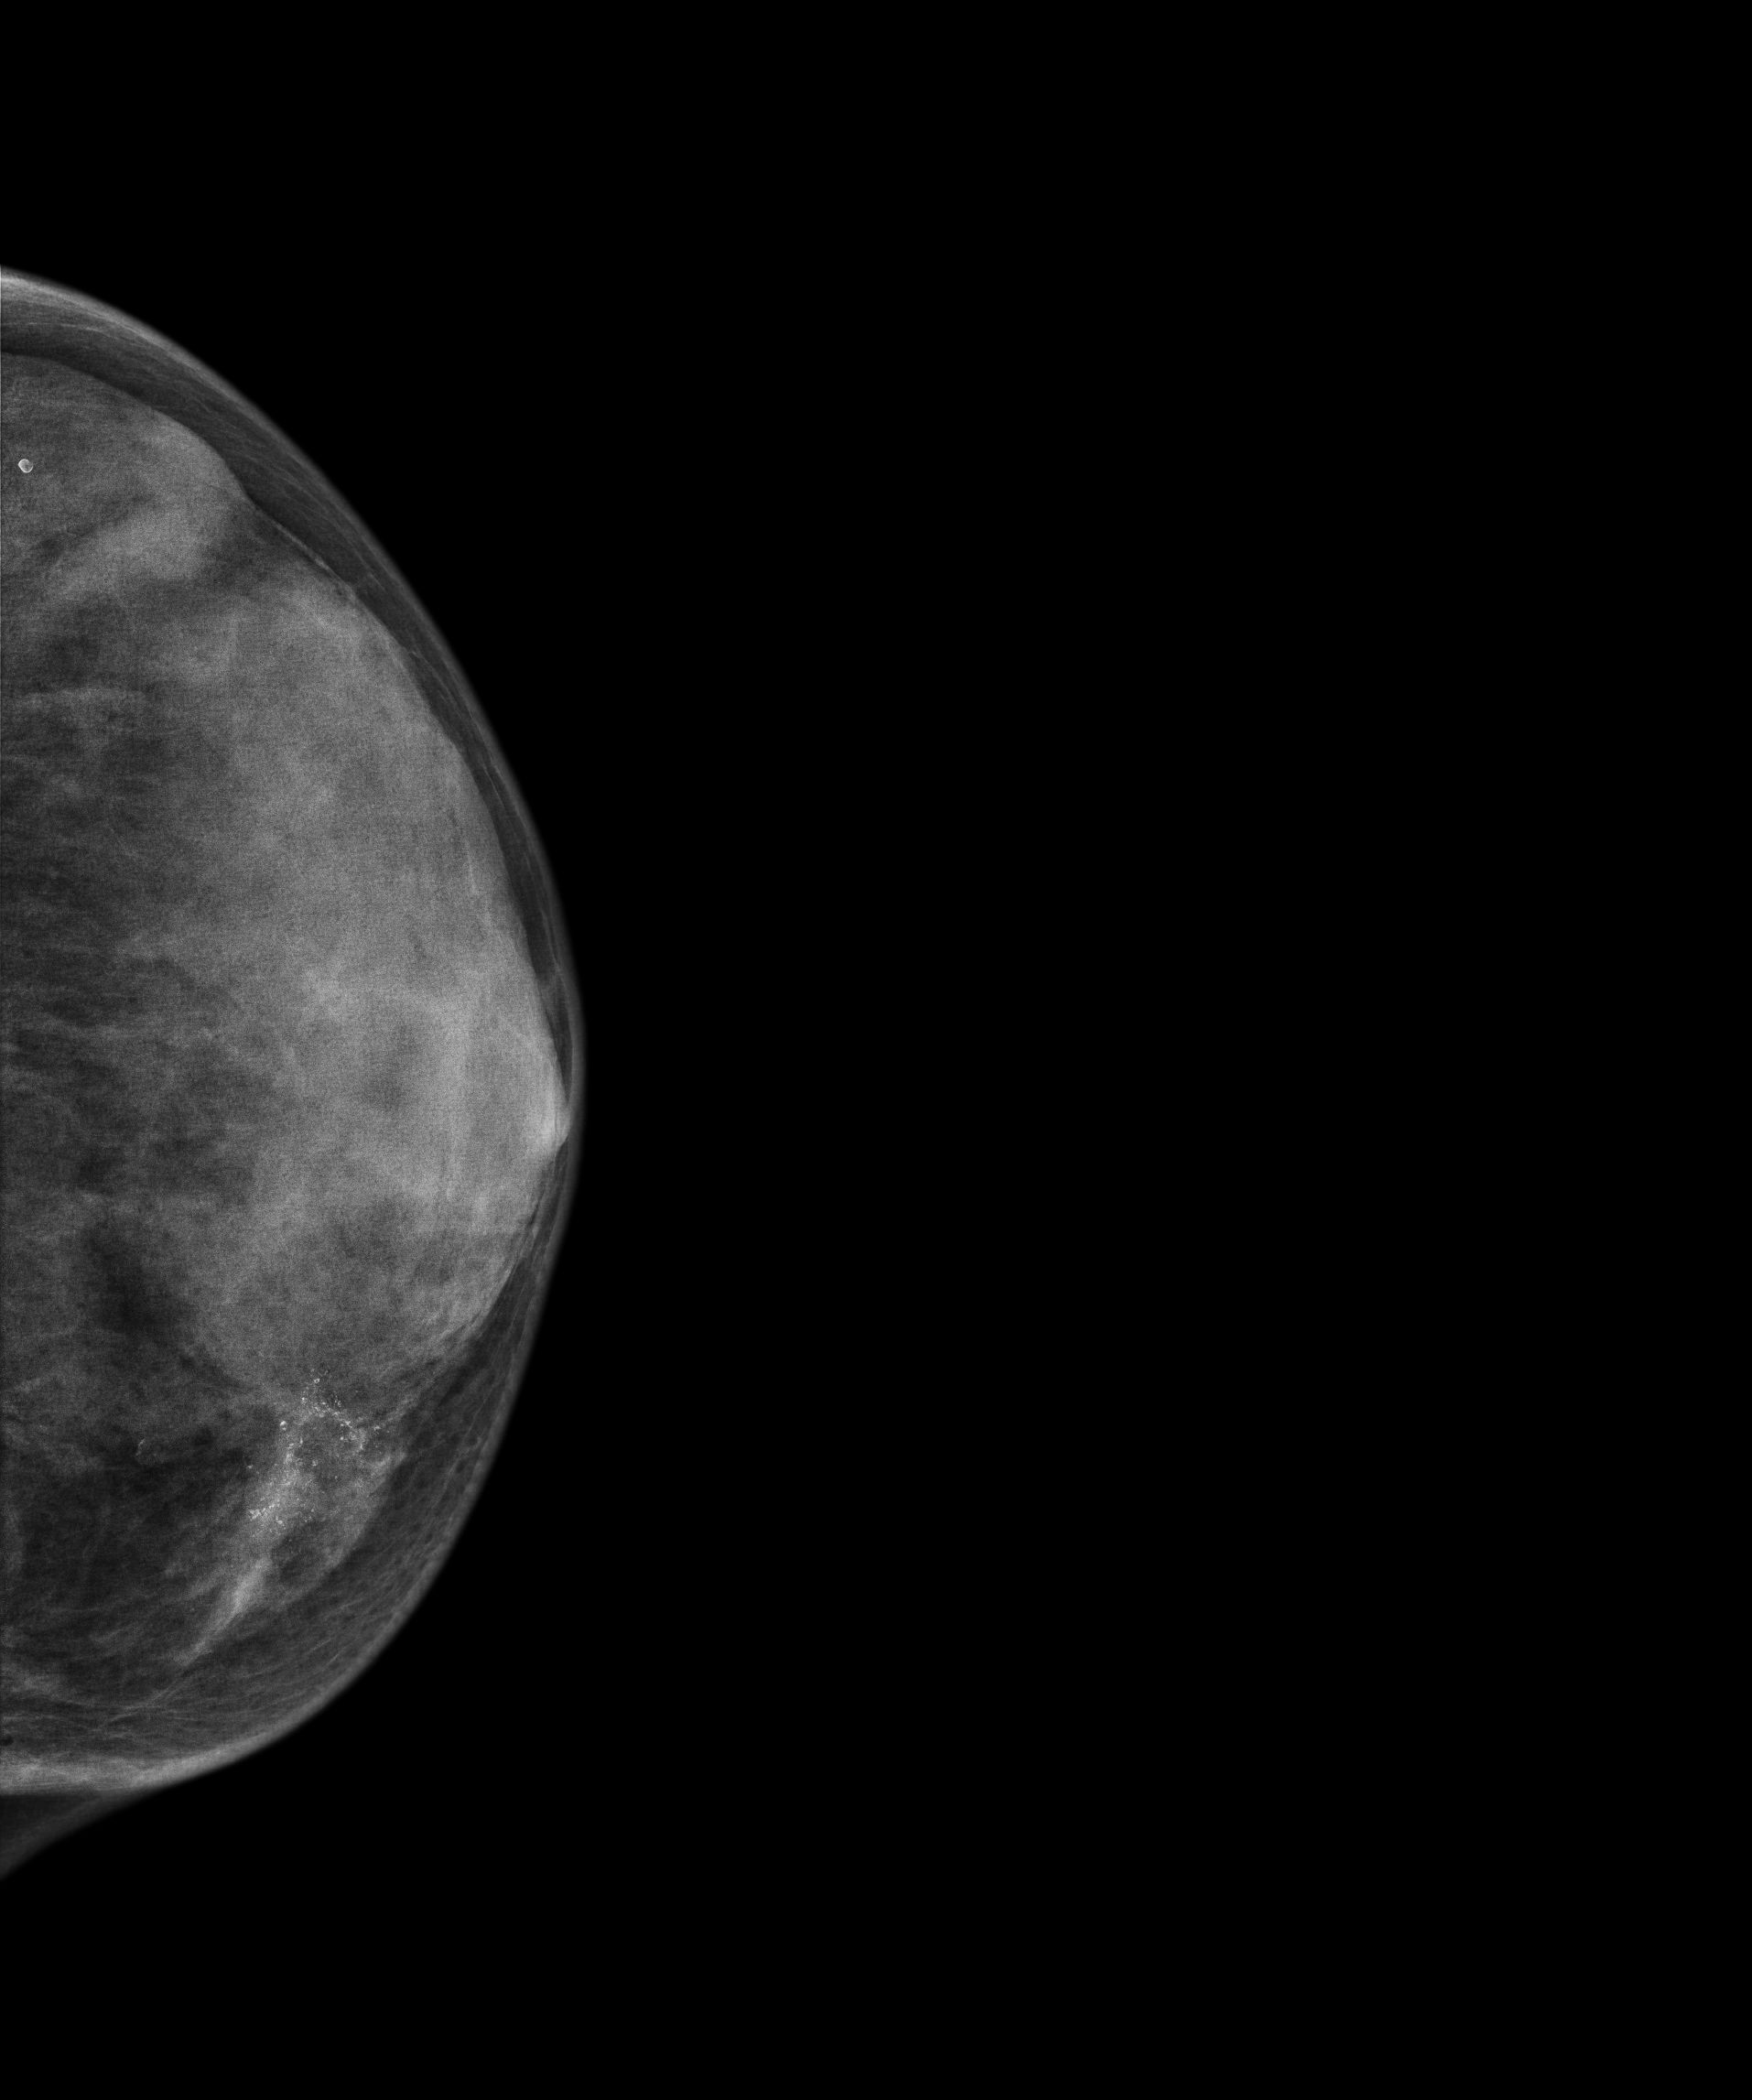
Digital mammography. Left breast, CC projection. 42 y/o patient.
This breast has a mass and calcifications, biopsy-proven malignant. Molecular subtype: luminal B.